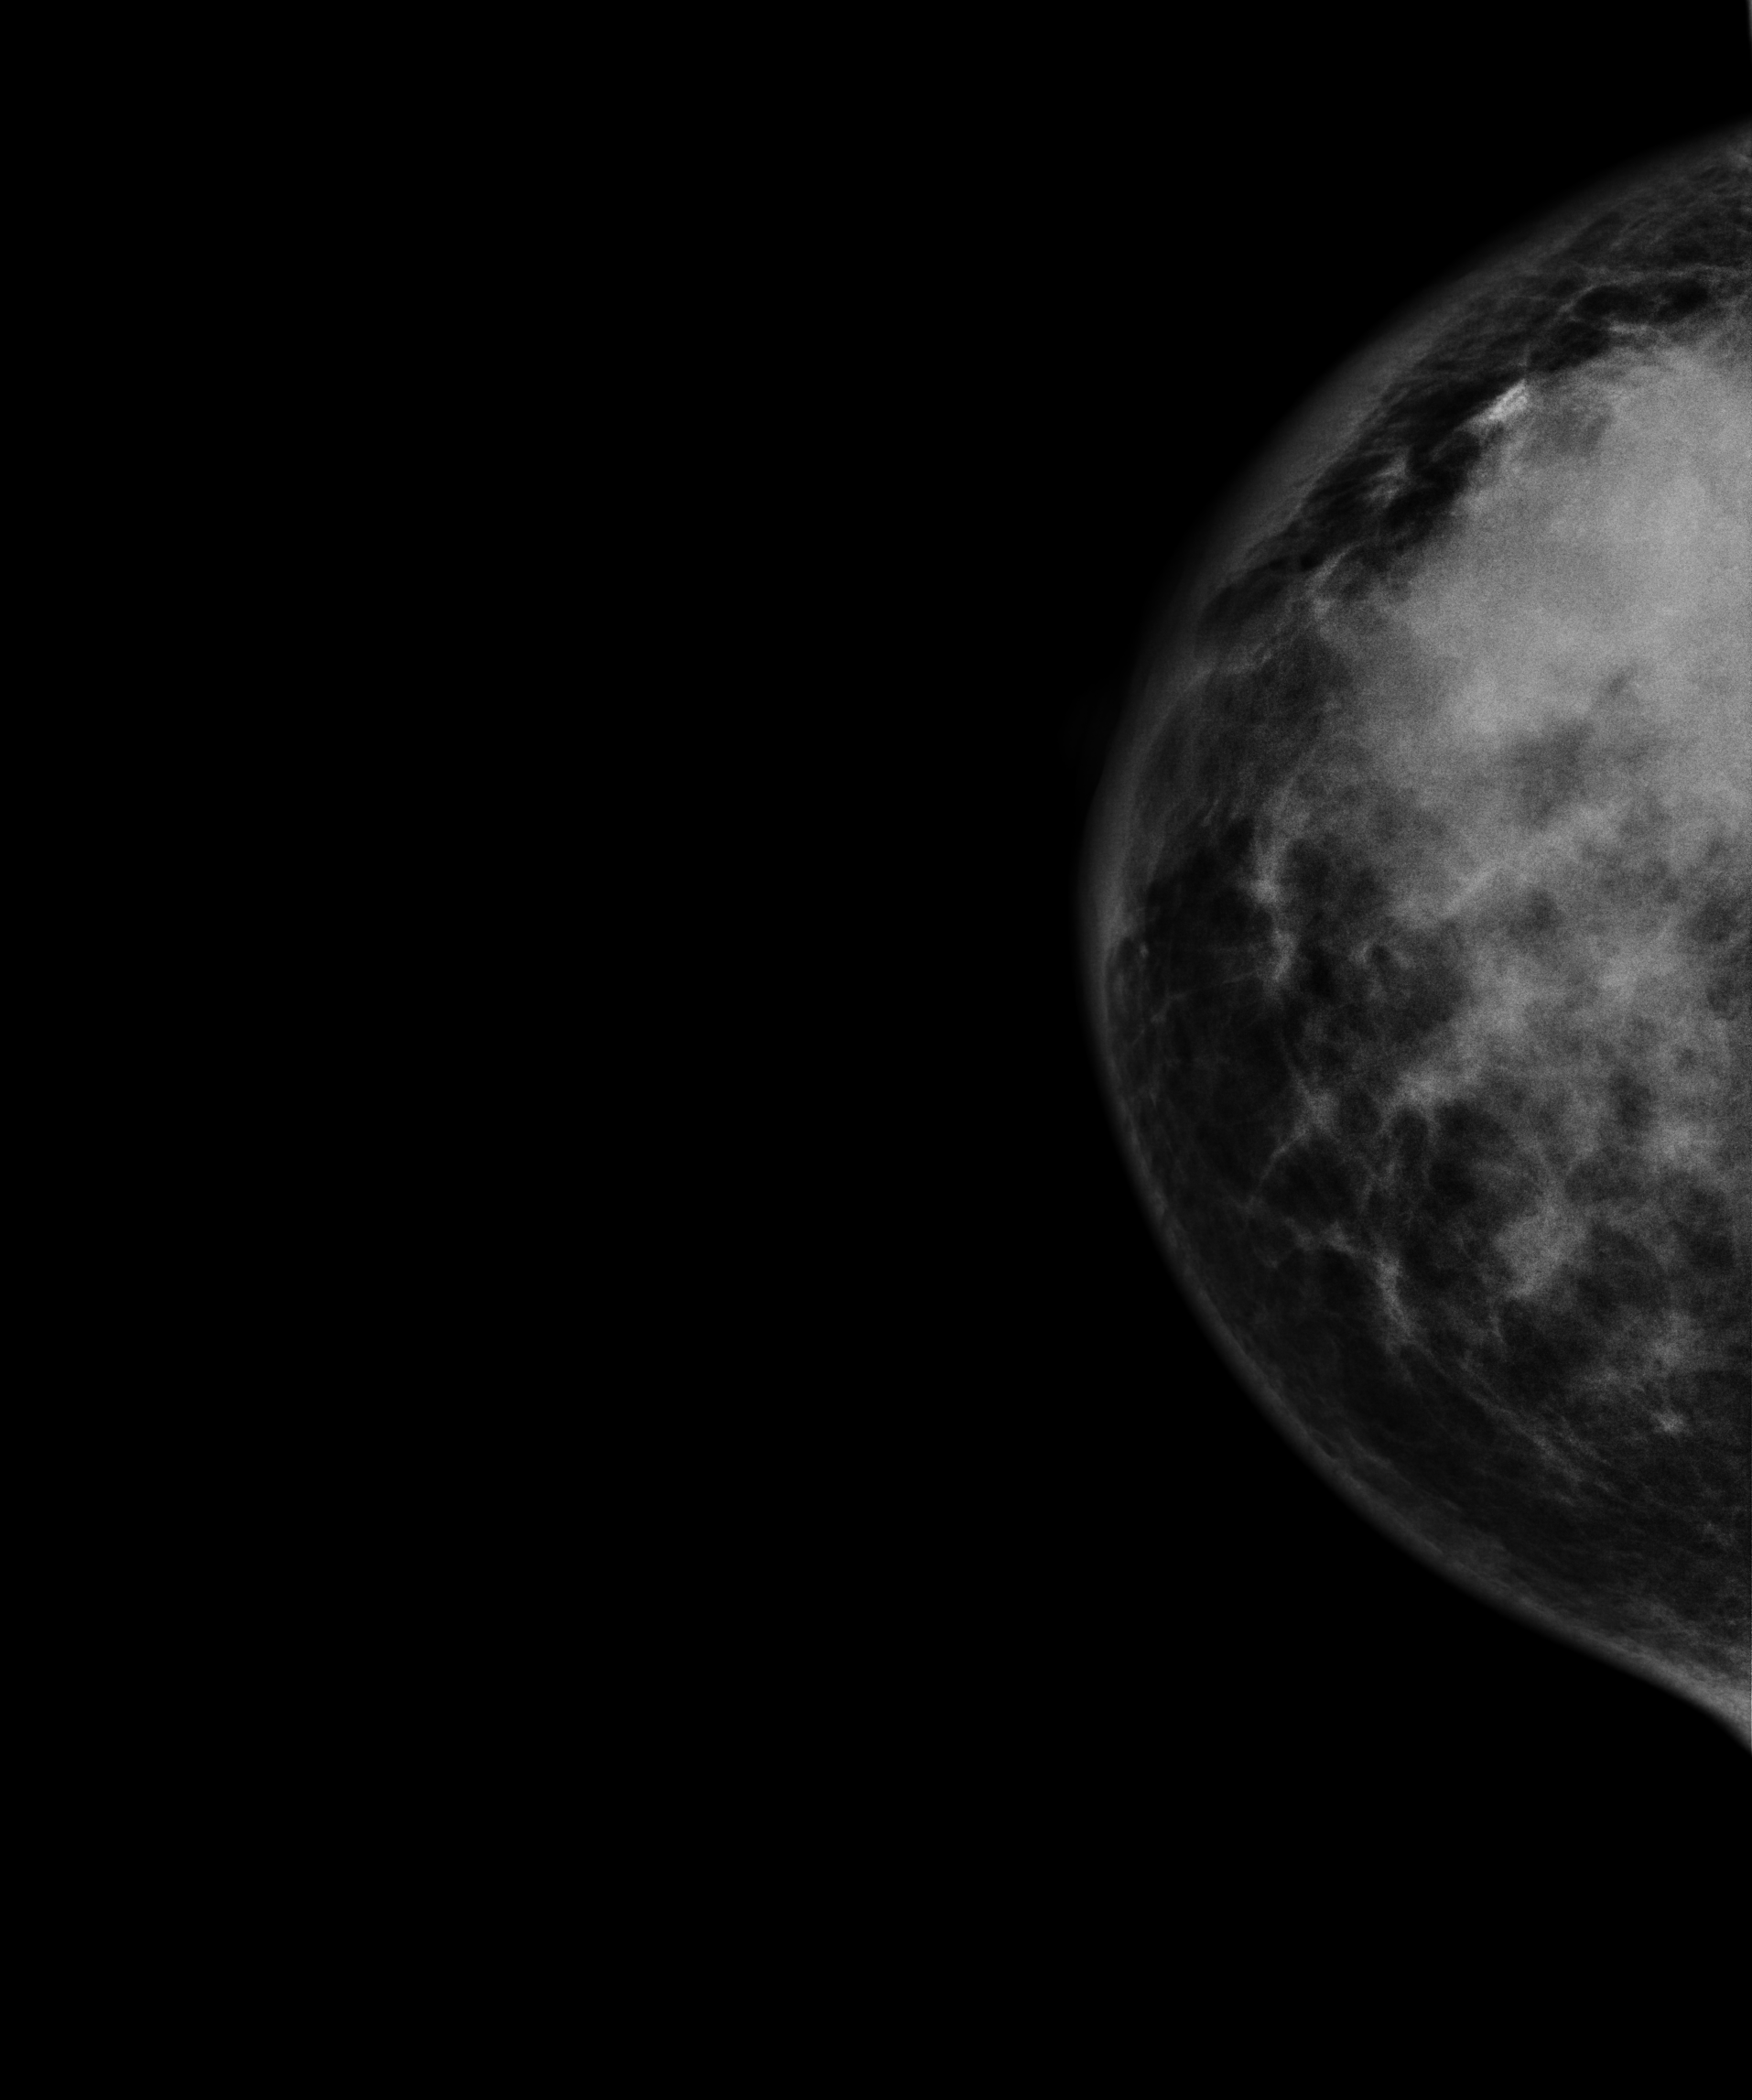
Right-breast mammogram, CC. 30 y/o patient.
This breast has a mass and calcifications, biopsy-proven malignant. Molecular subtype: HER2-enriched.